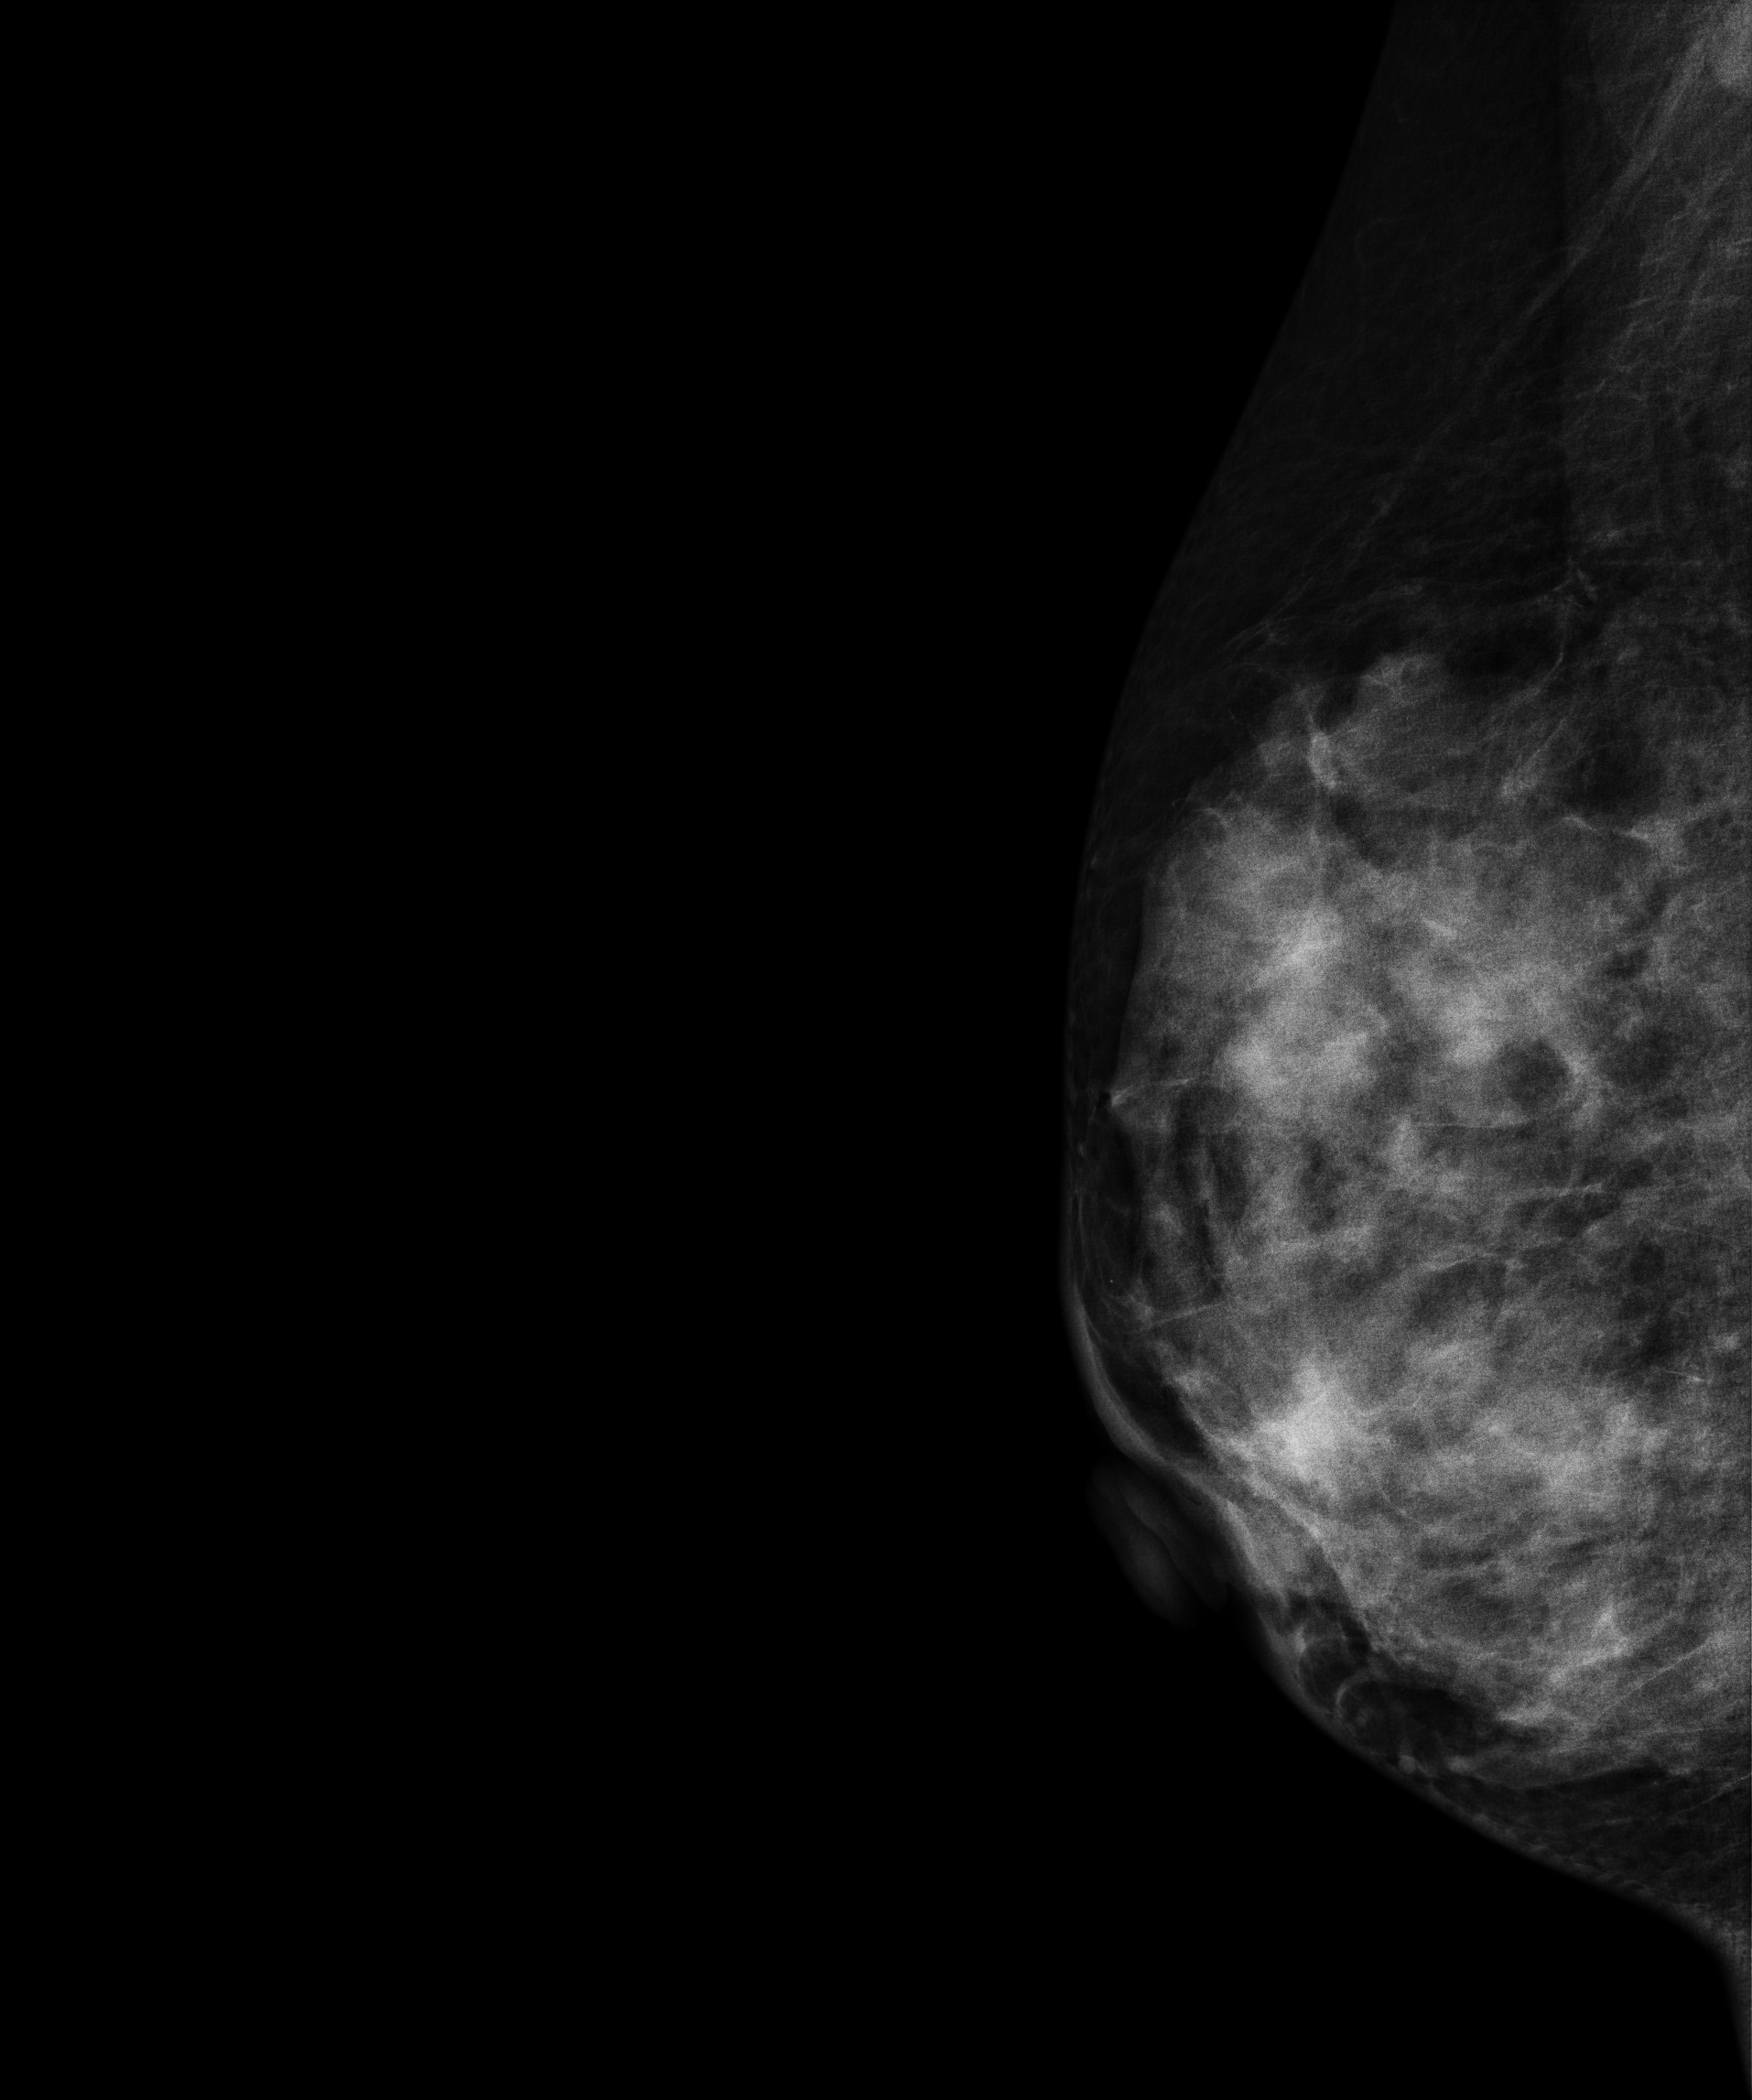
Mammogram, right breast, medio-lateral oblique view. 42-year-old patient.
This breast has a mass, biopsy-confirmed malignant. Molecular subtype: luminal B.